Mammogram — left CC. 39-year-old patient.
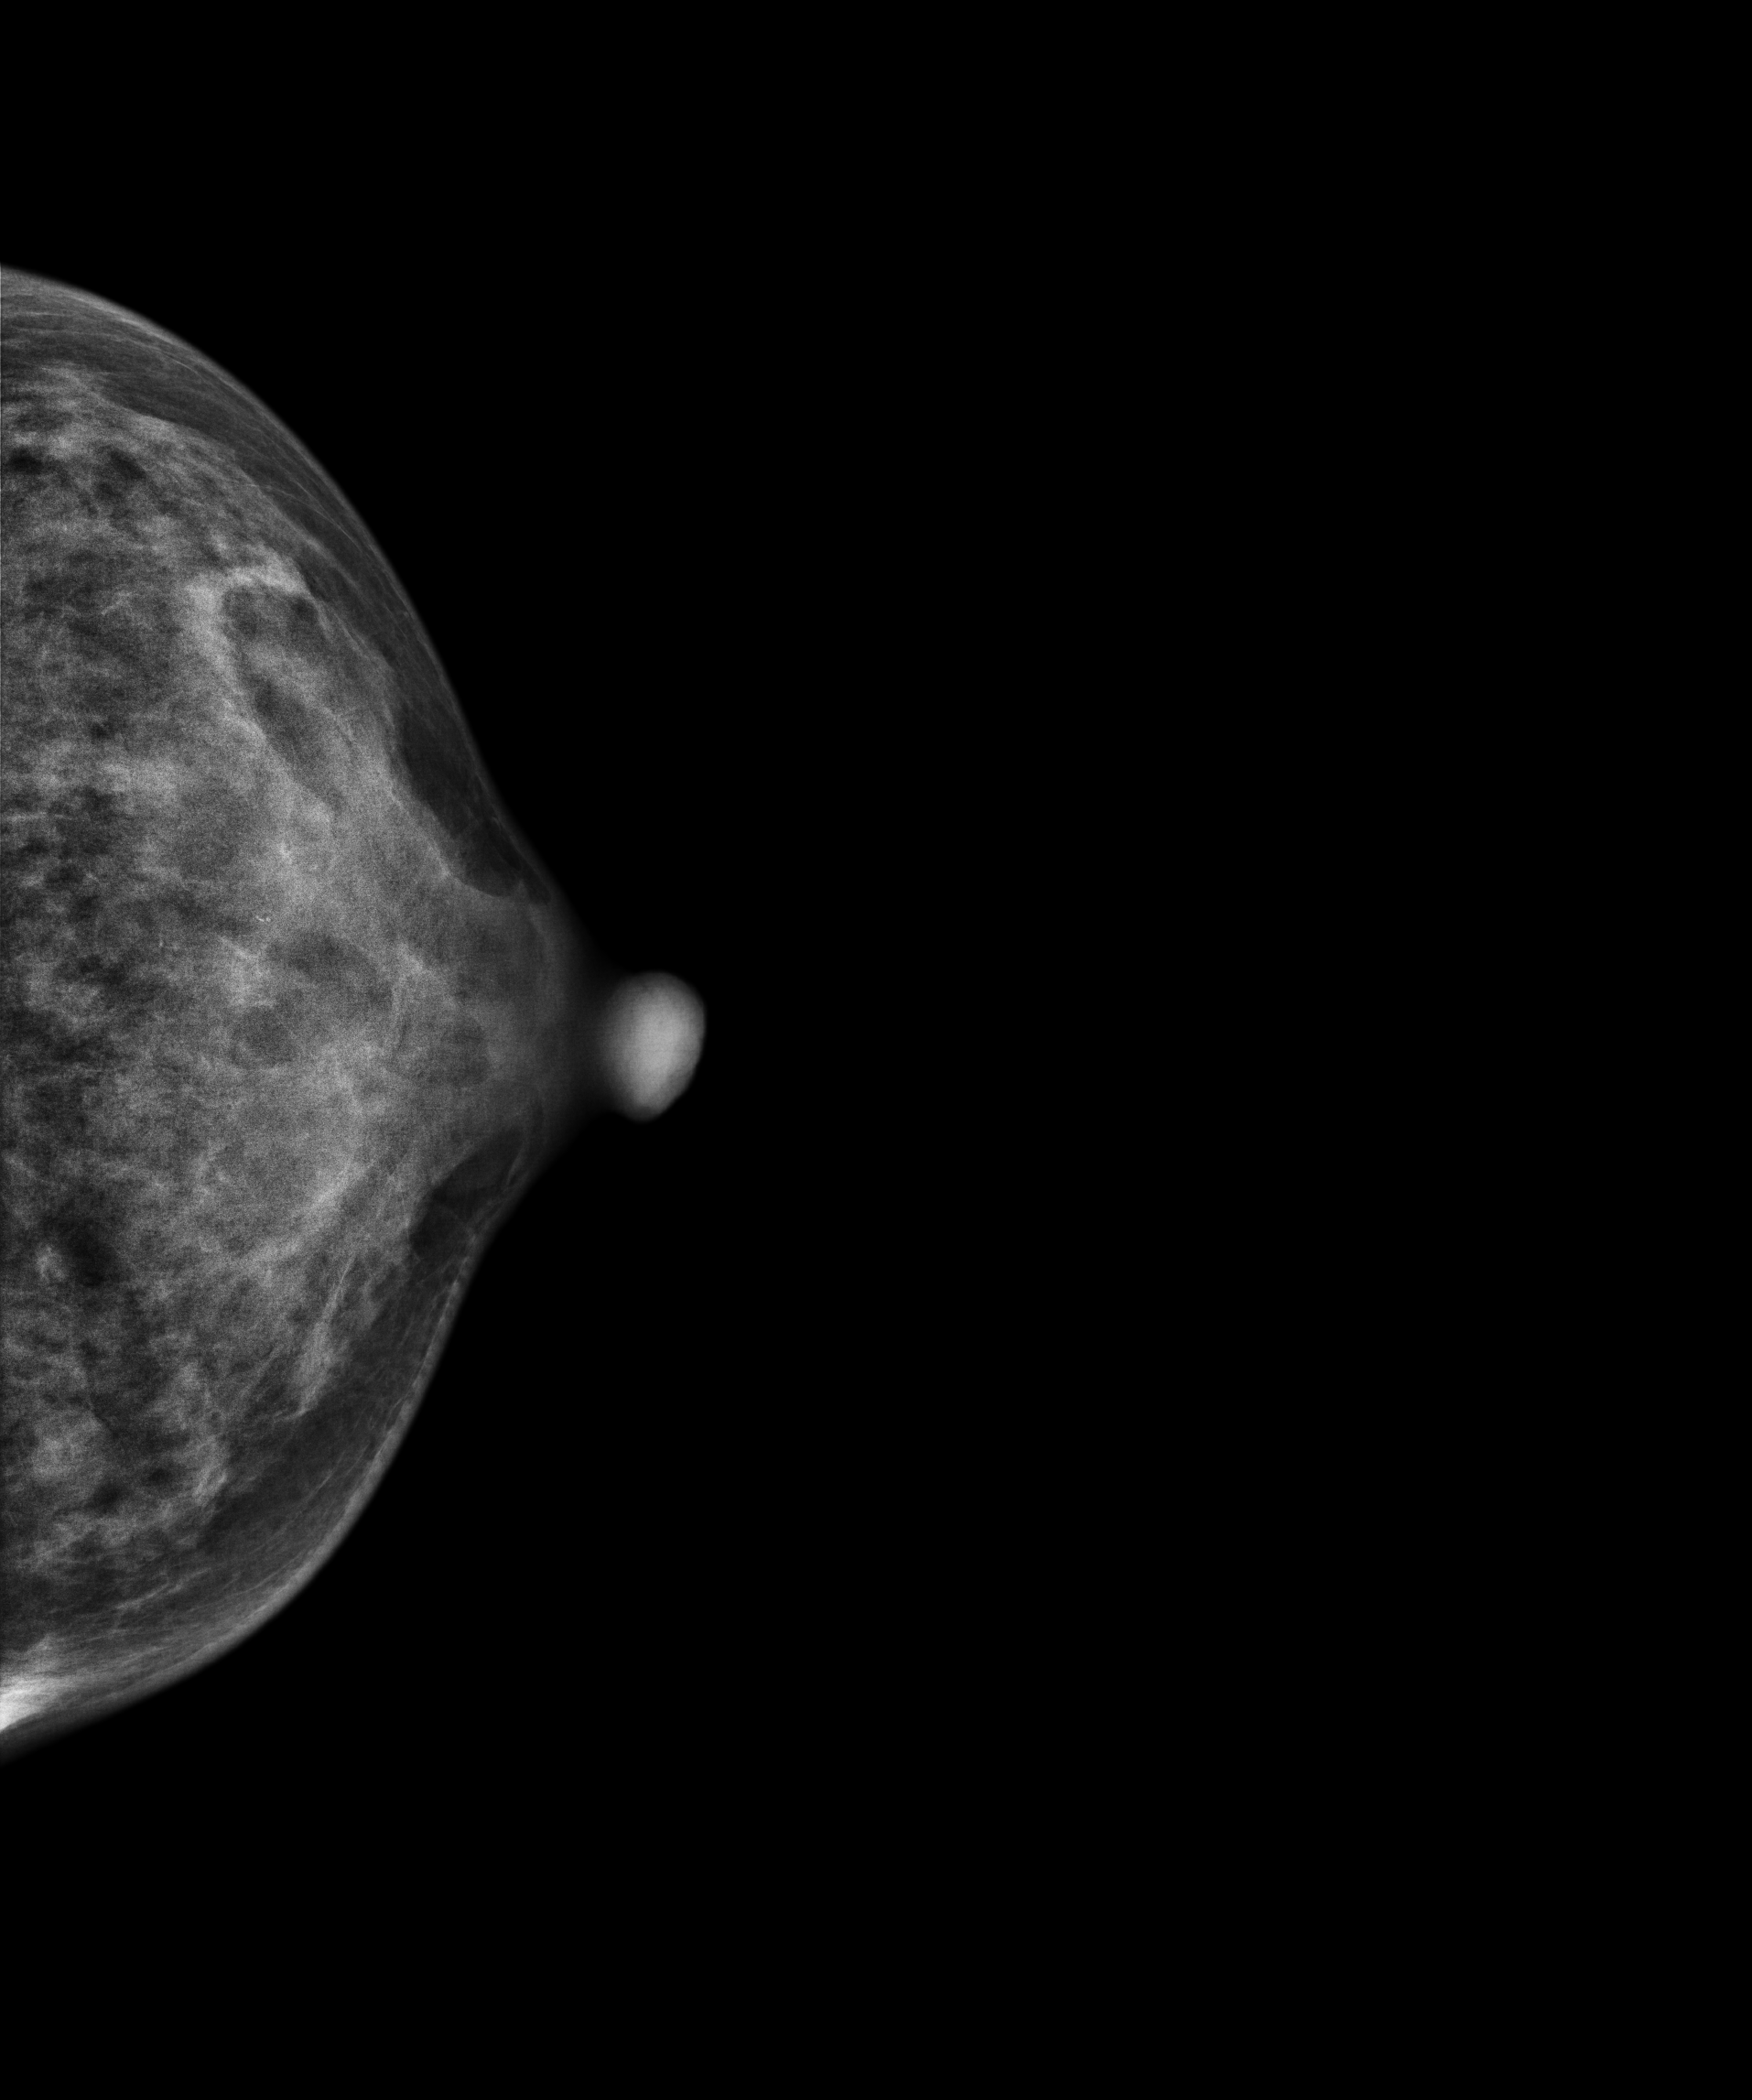
Contralateral breast — no documented abnormality on this side.